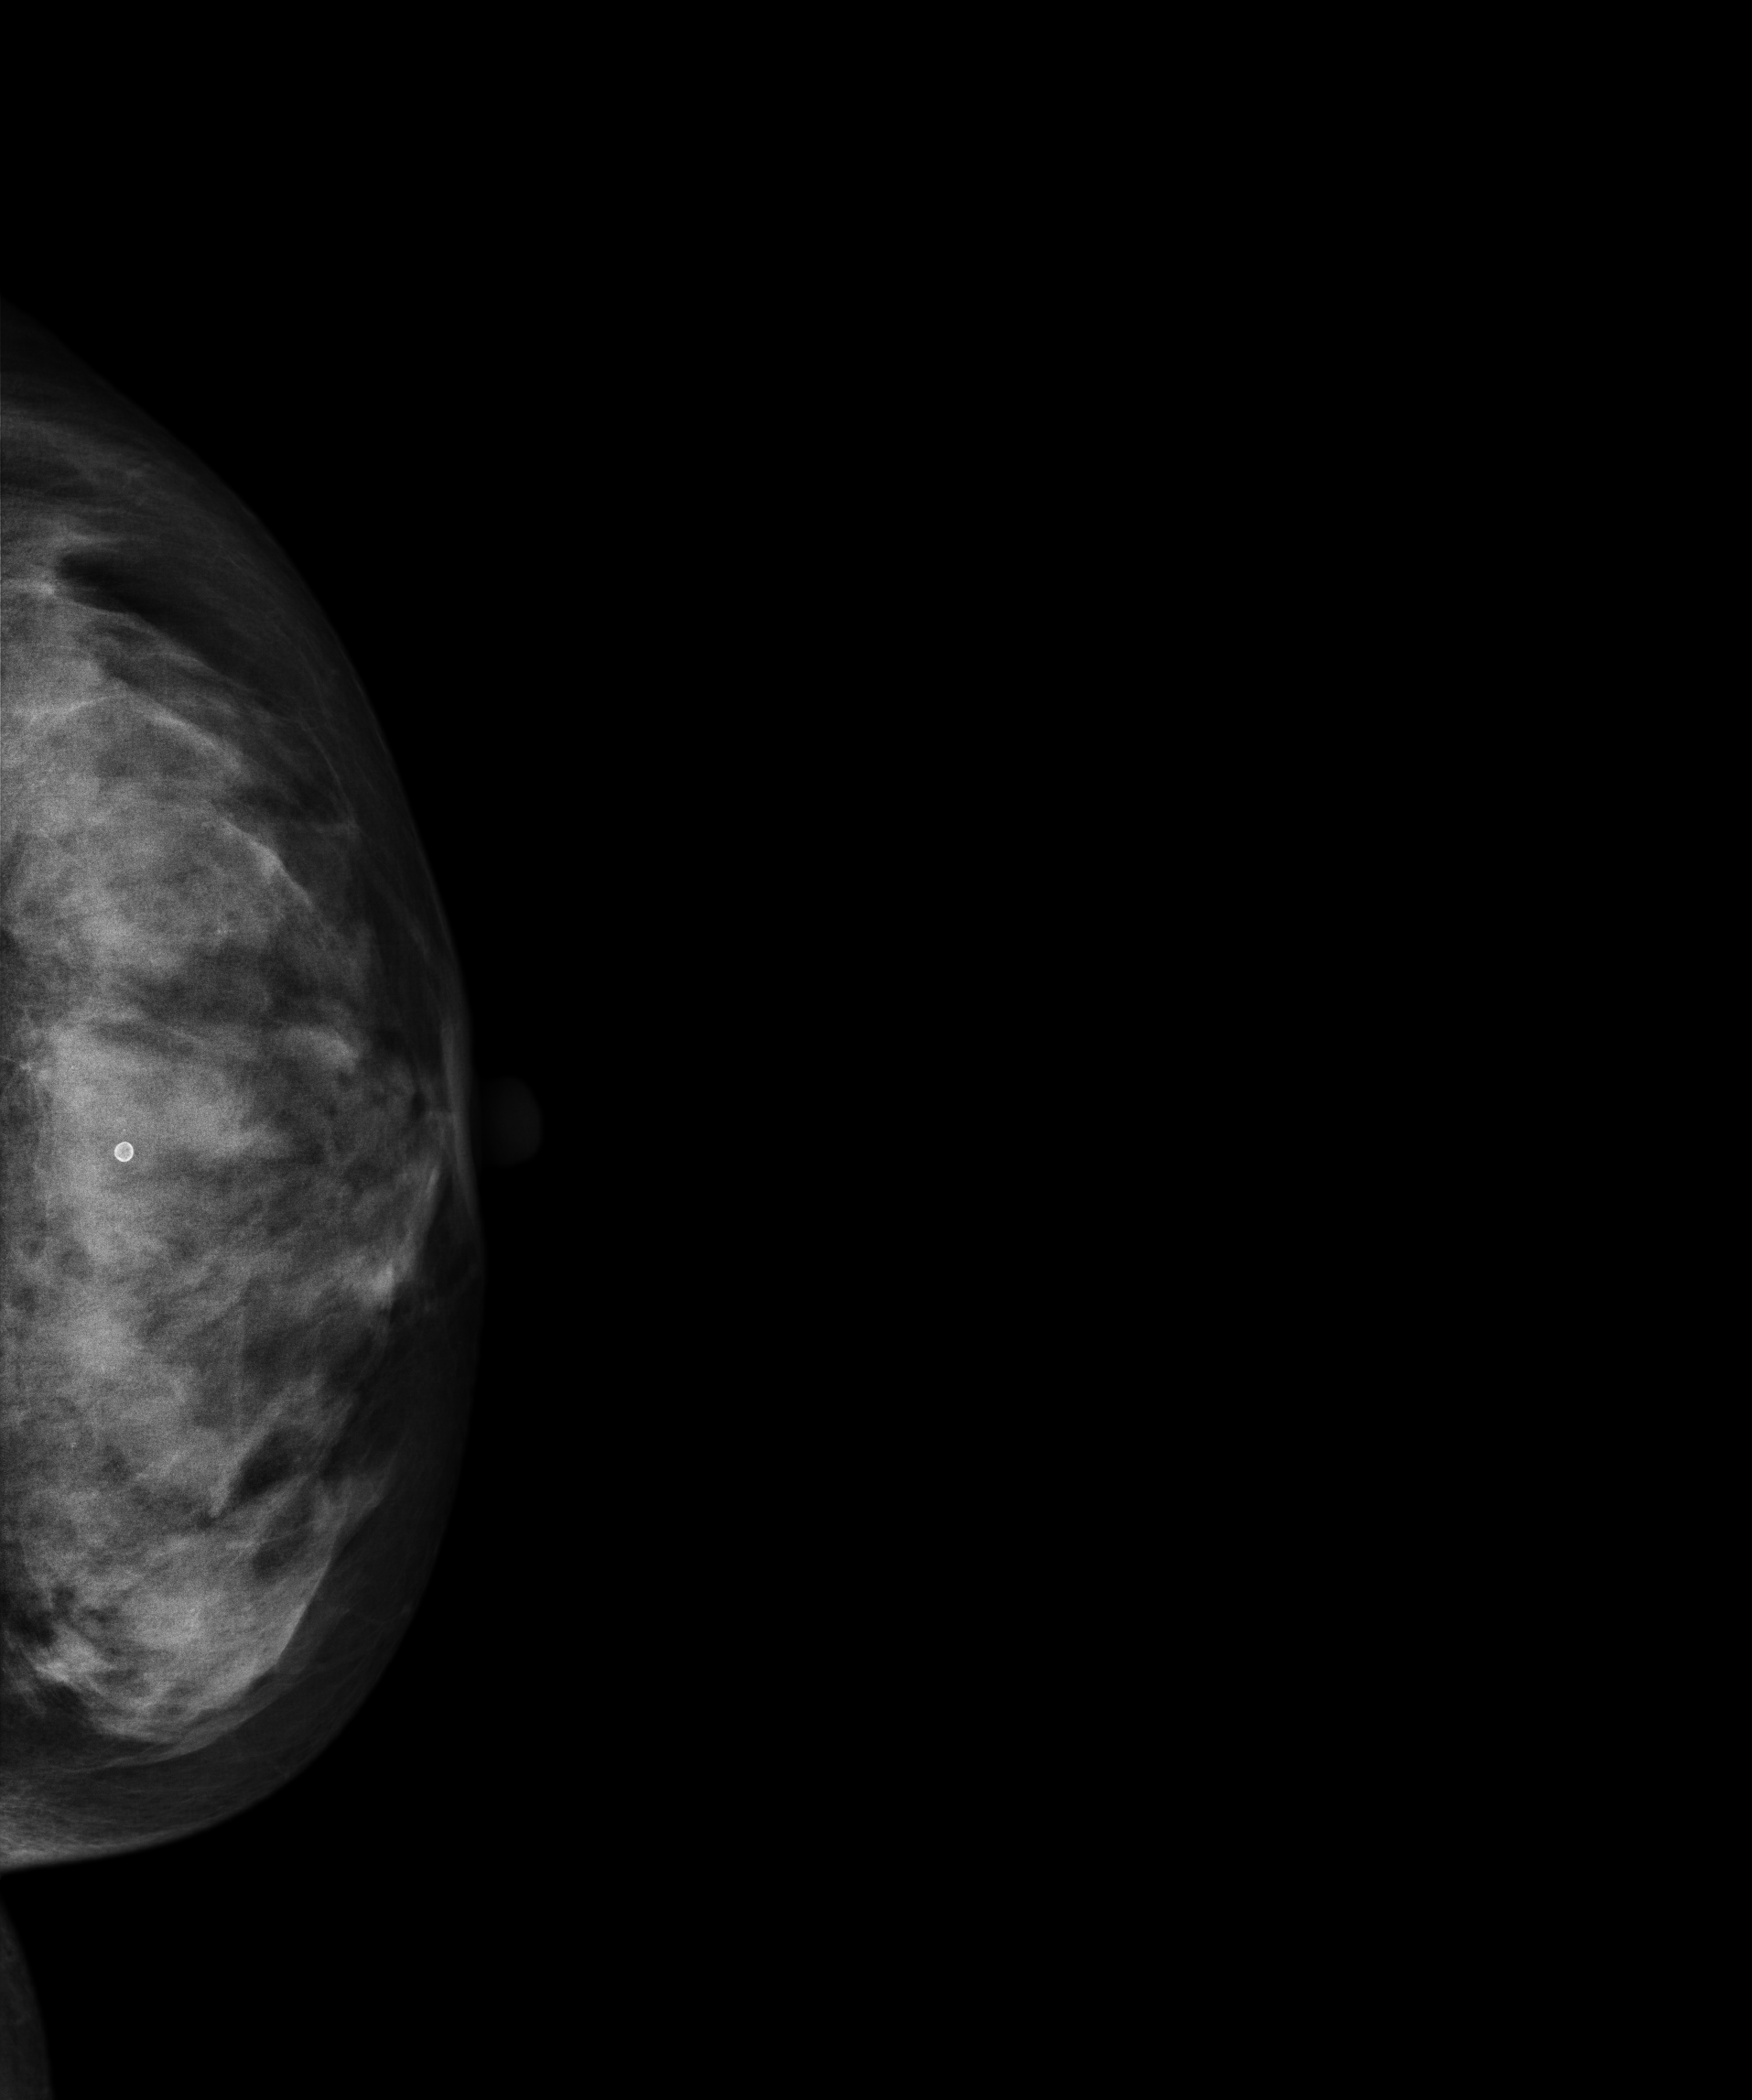
CC mammogram of the left breast. Patient age 53.
This breast has a mass and calcifications, biopsy-confirmed malignant. Molecular subtype: luminal A.